Cranio-caudal mammogram of the right breast. 49 y/o patient.
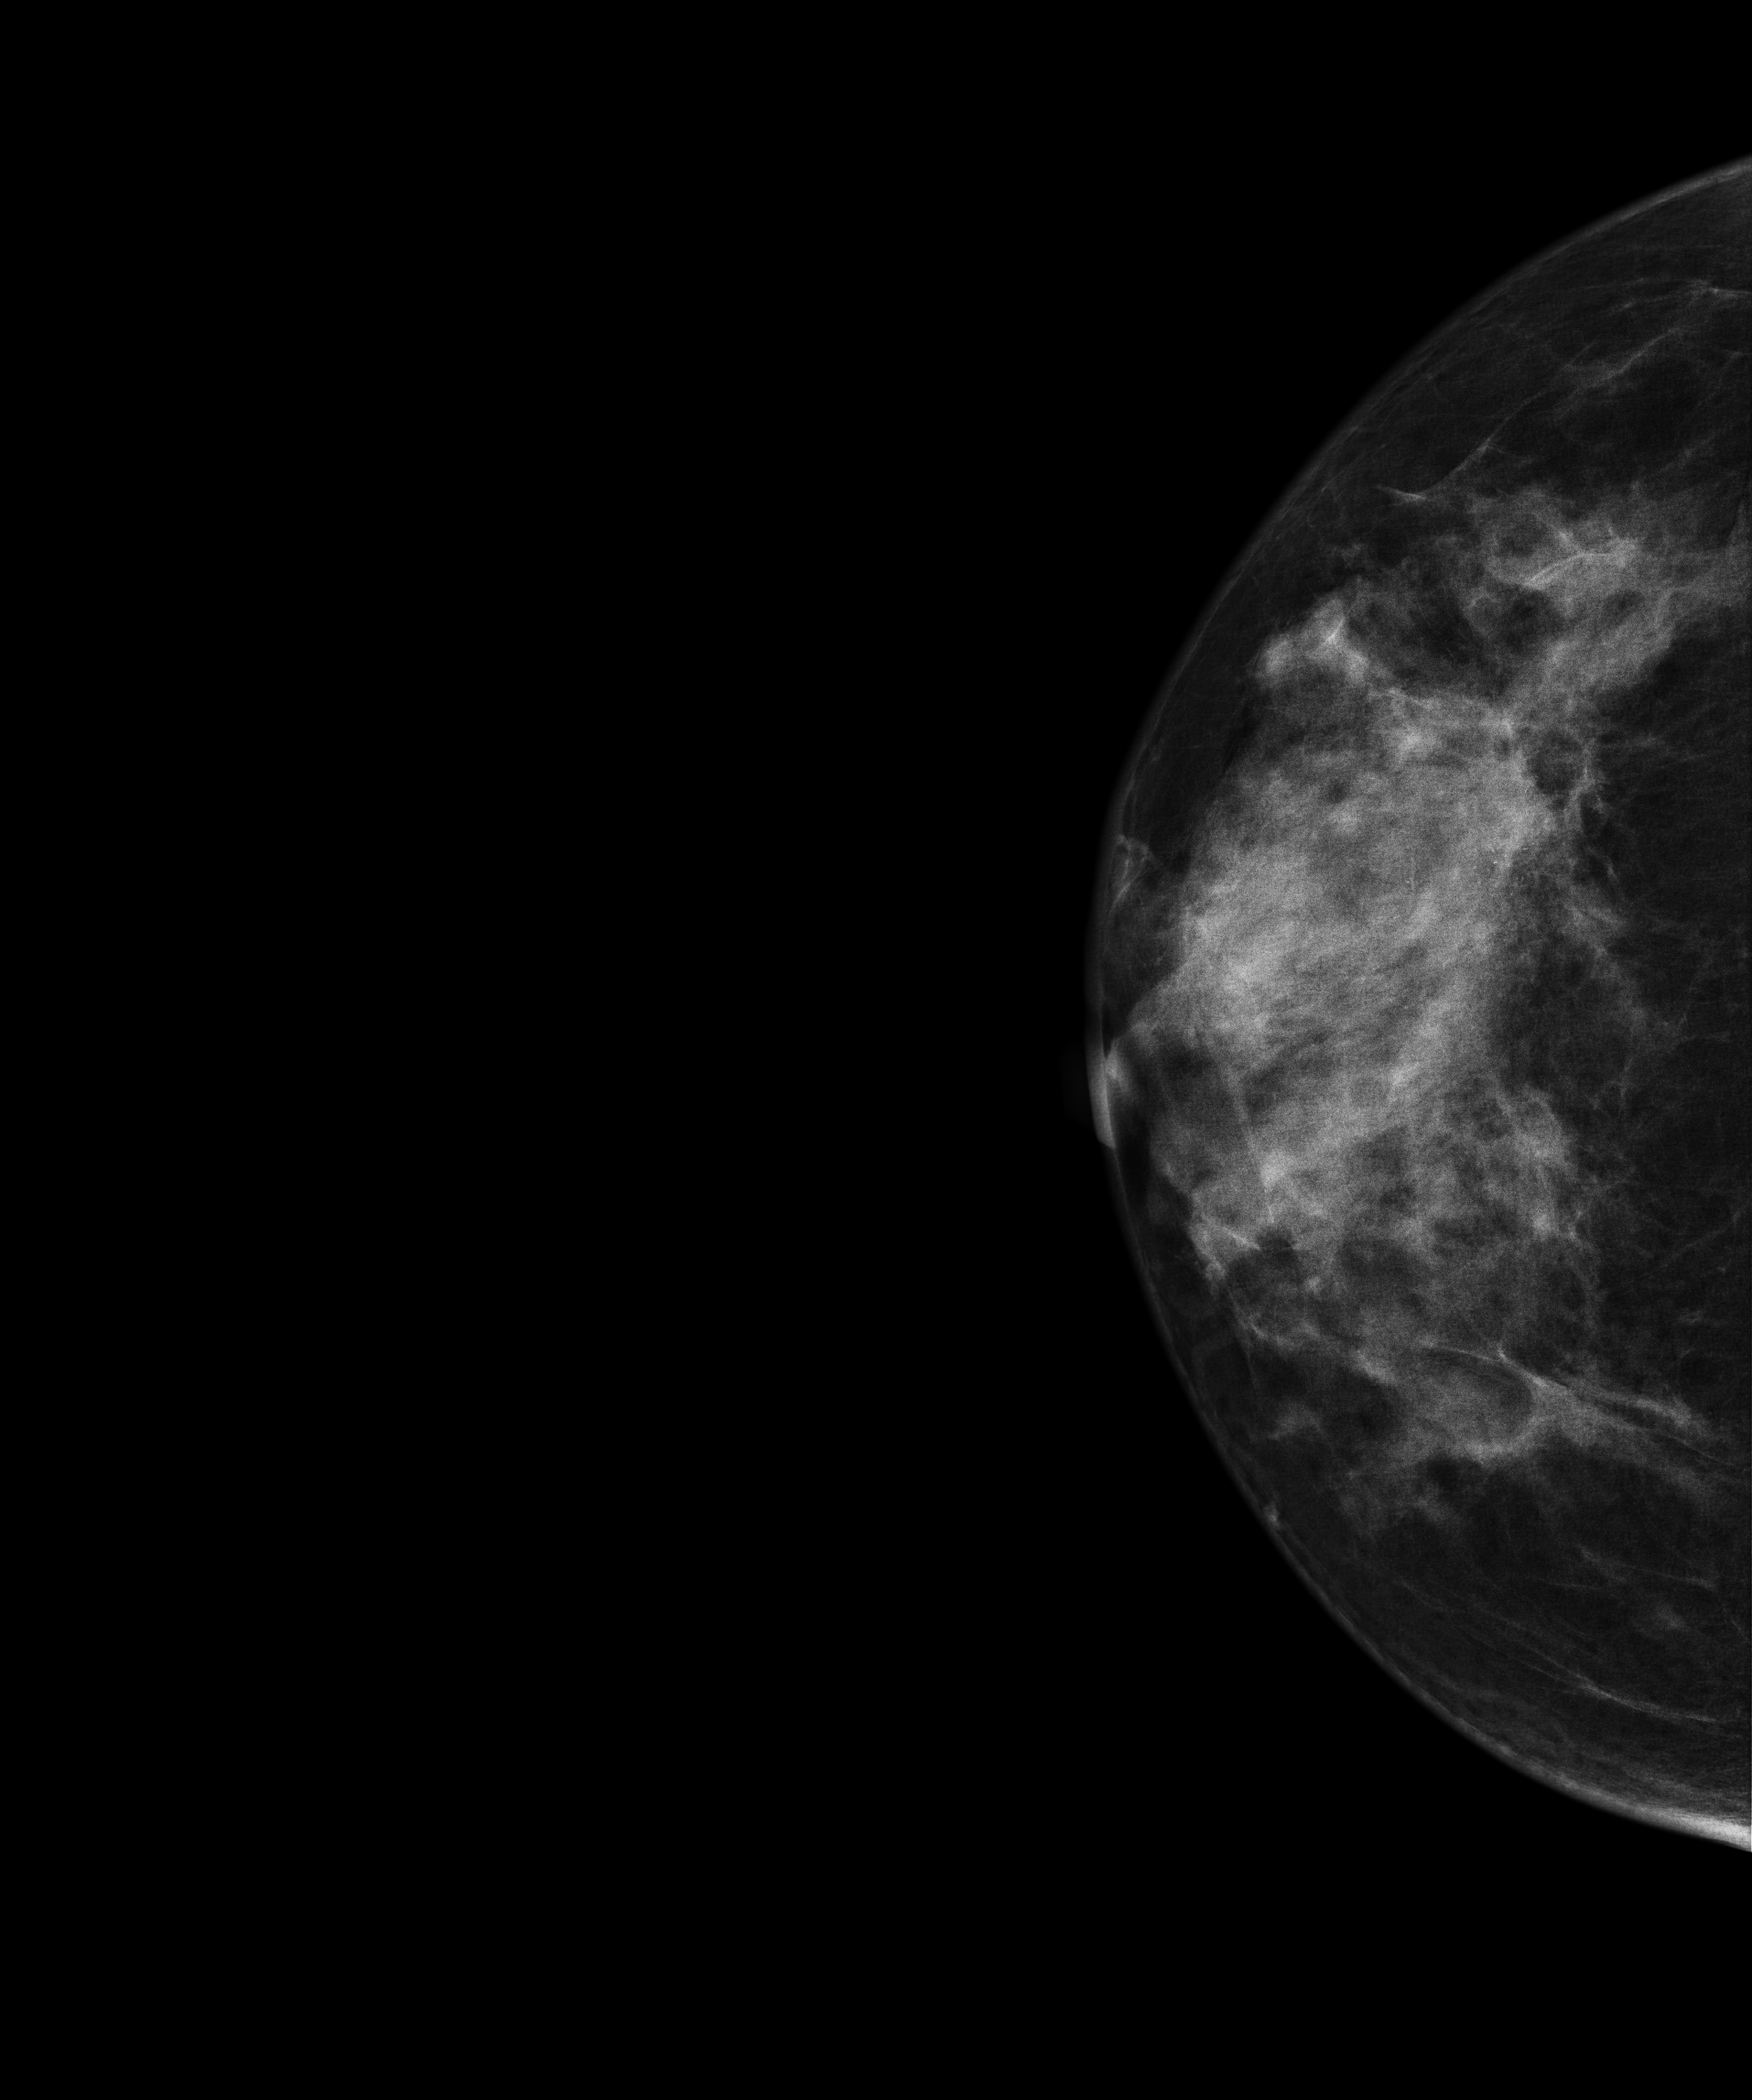
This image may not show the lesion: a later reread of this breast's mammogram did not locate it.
This breast has a mass and calcifications, histologically confirmed malignant. Molecular subtype: luminal B.